Digital mammography. Right breast, cranio-caudal projection. 27-year-old patient.
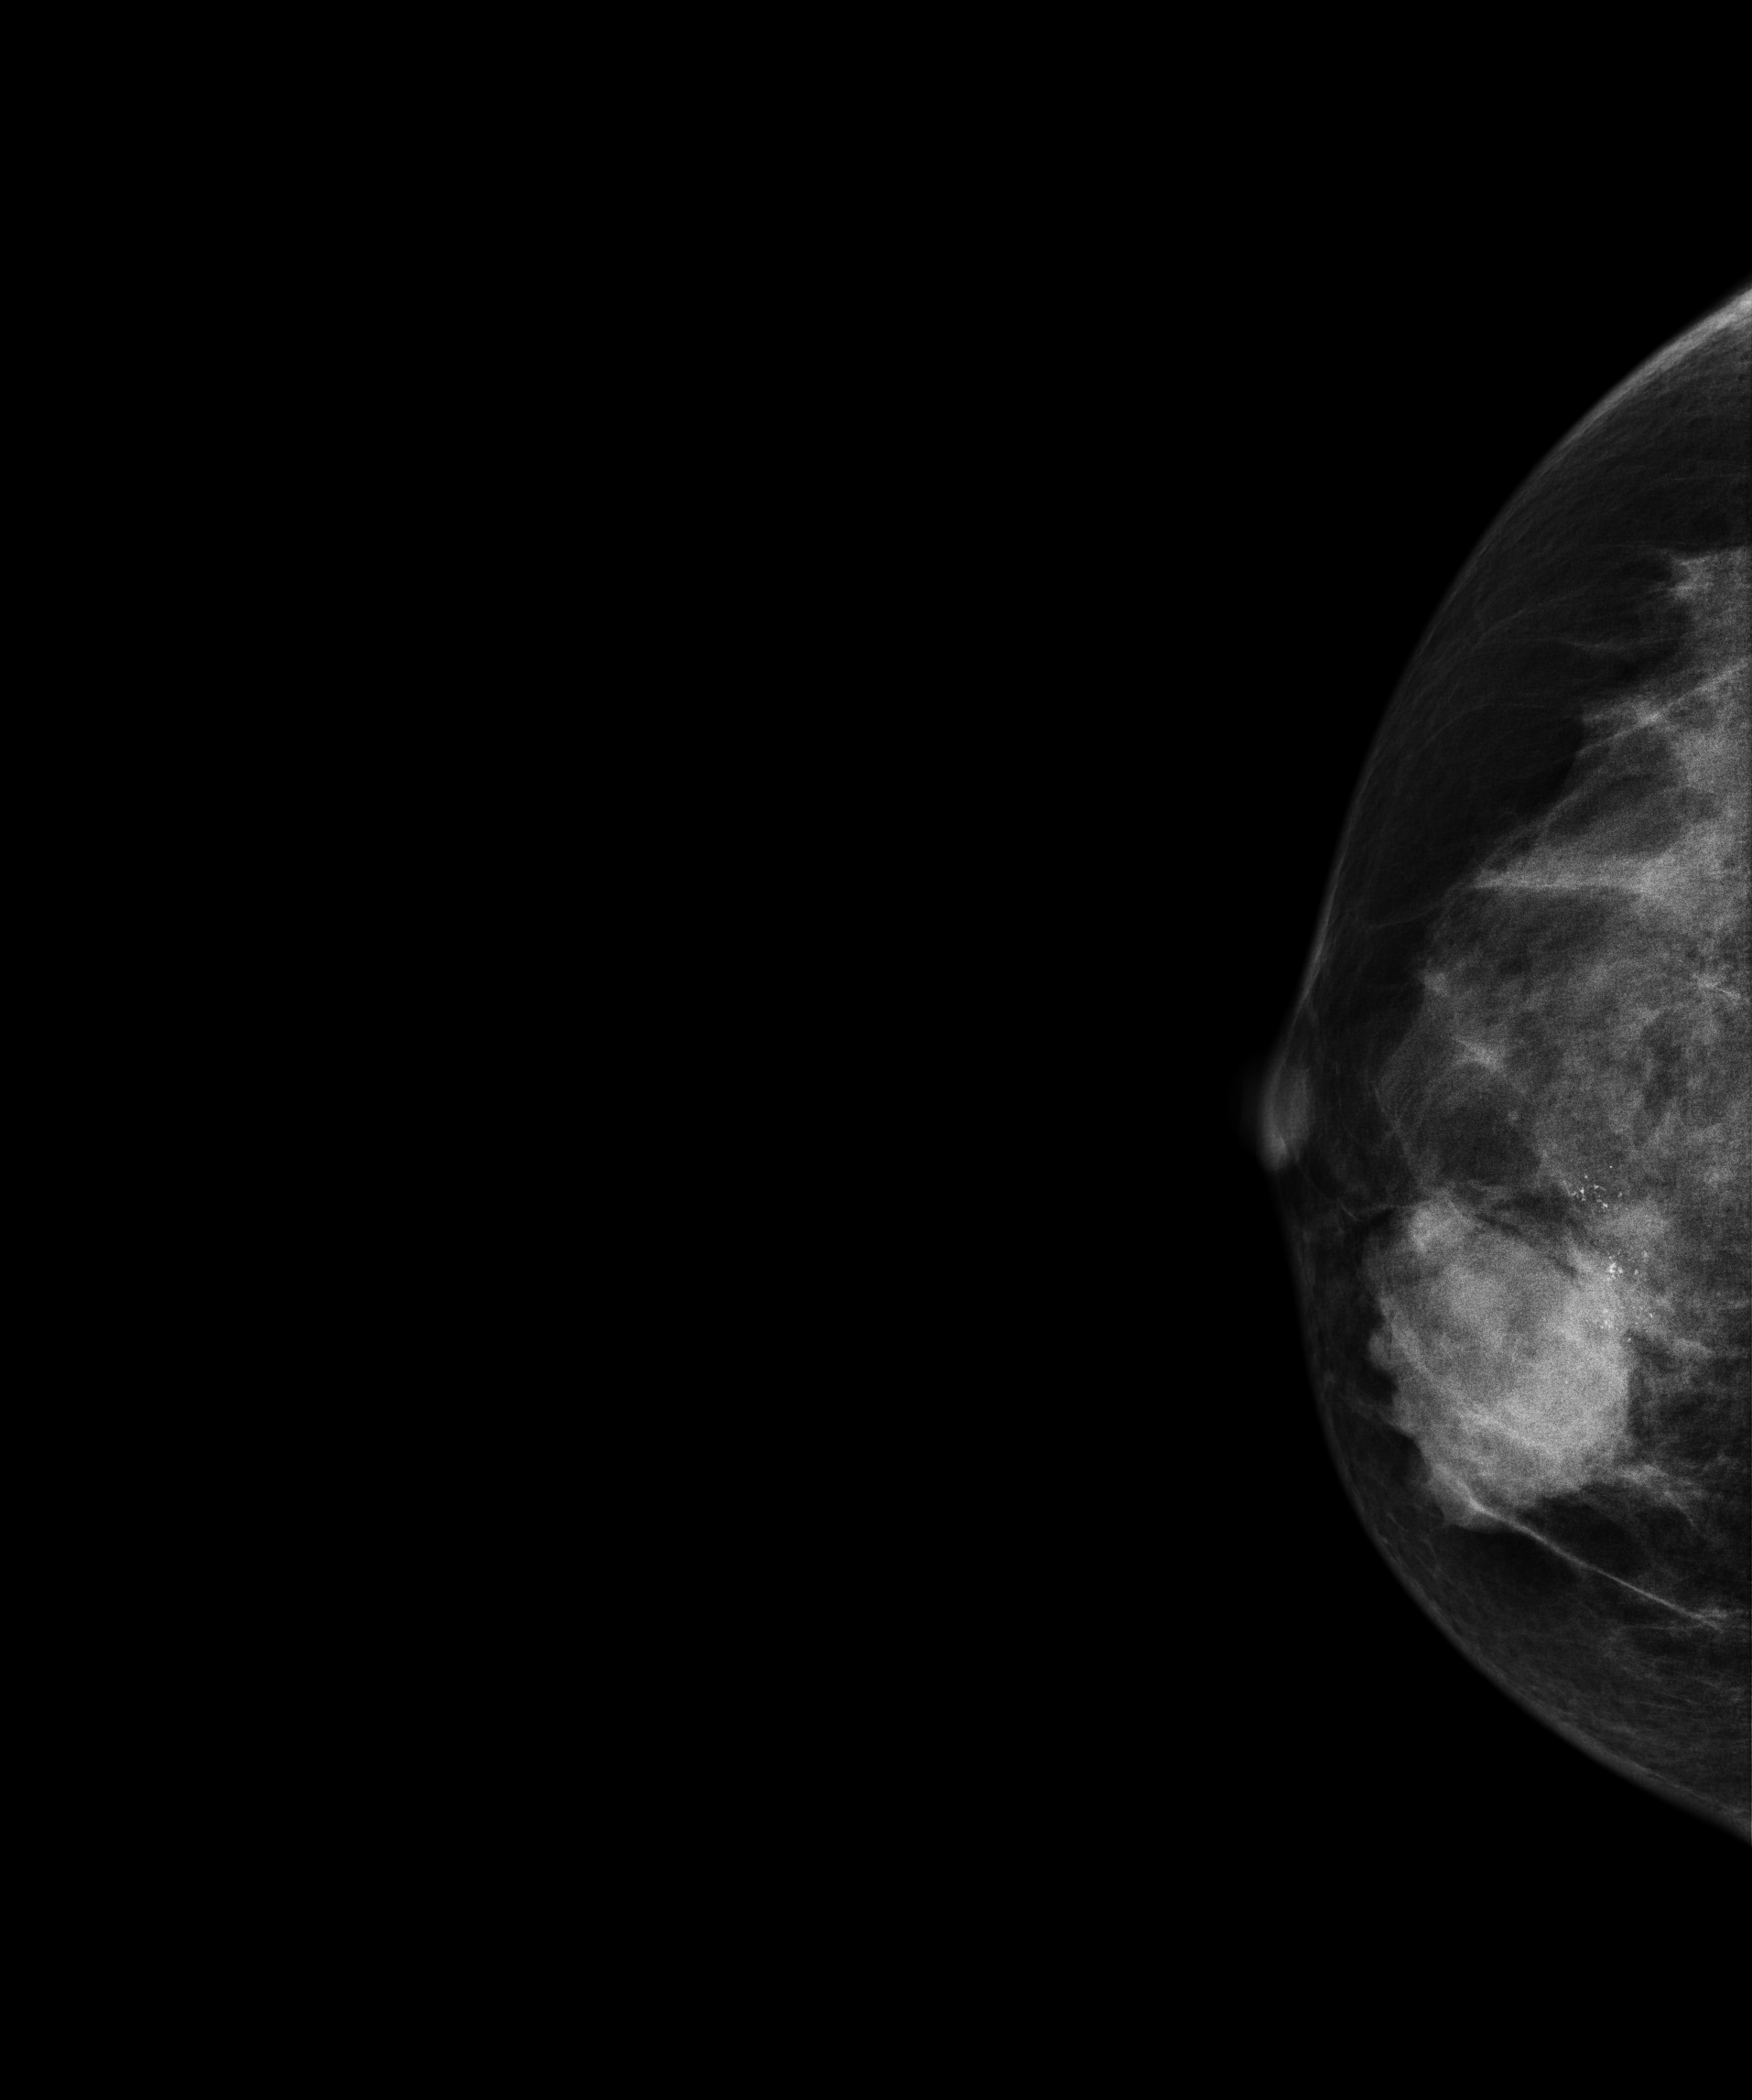
This breast has a mass and calcifications, biopsy-proven malignant. Molecular subtype: luminal B.